Left-breast mammogram, cranio-caudal. 37-year-old patient.
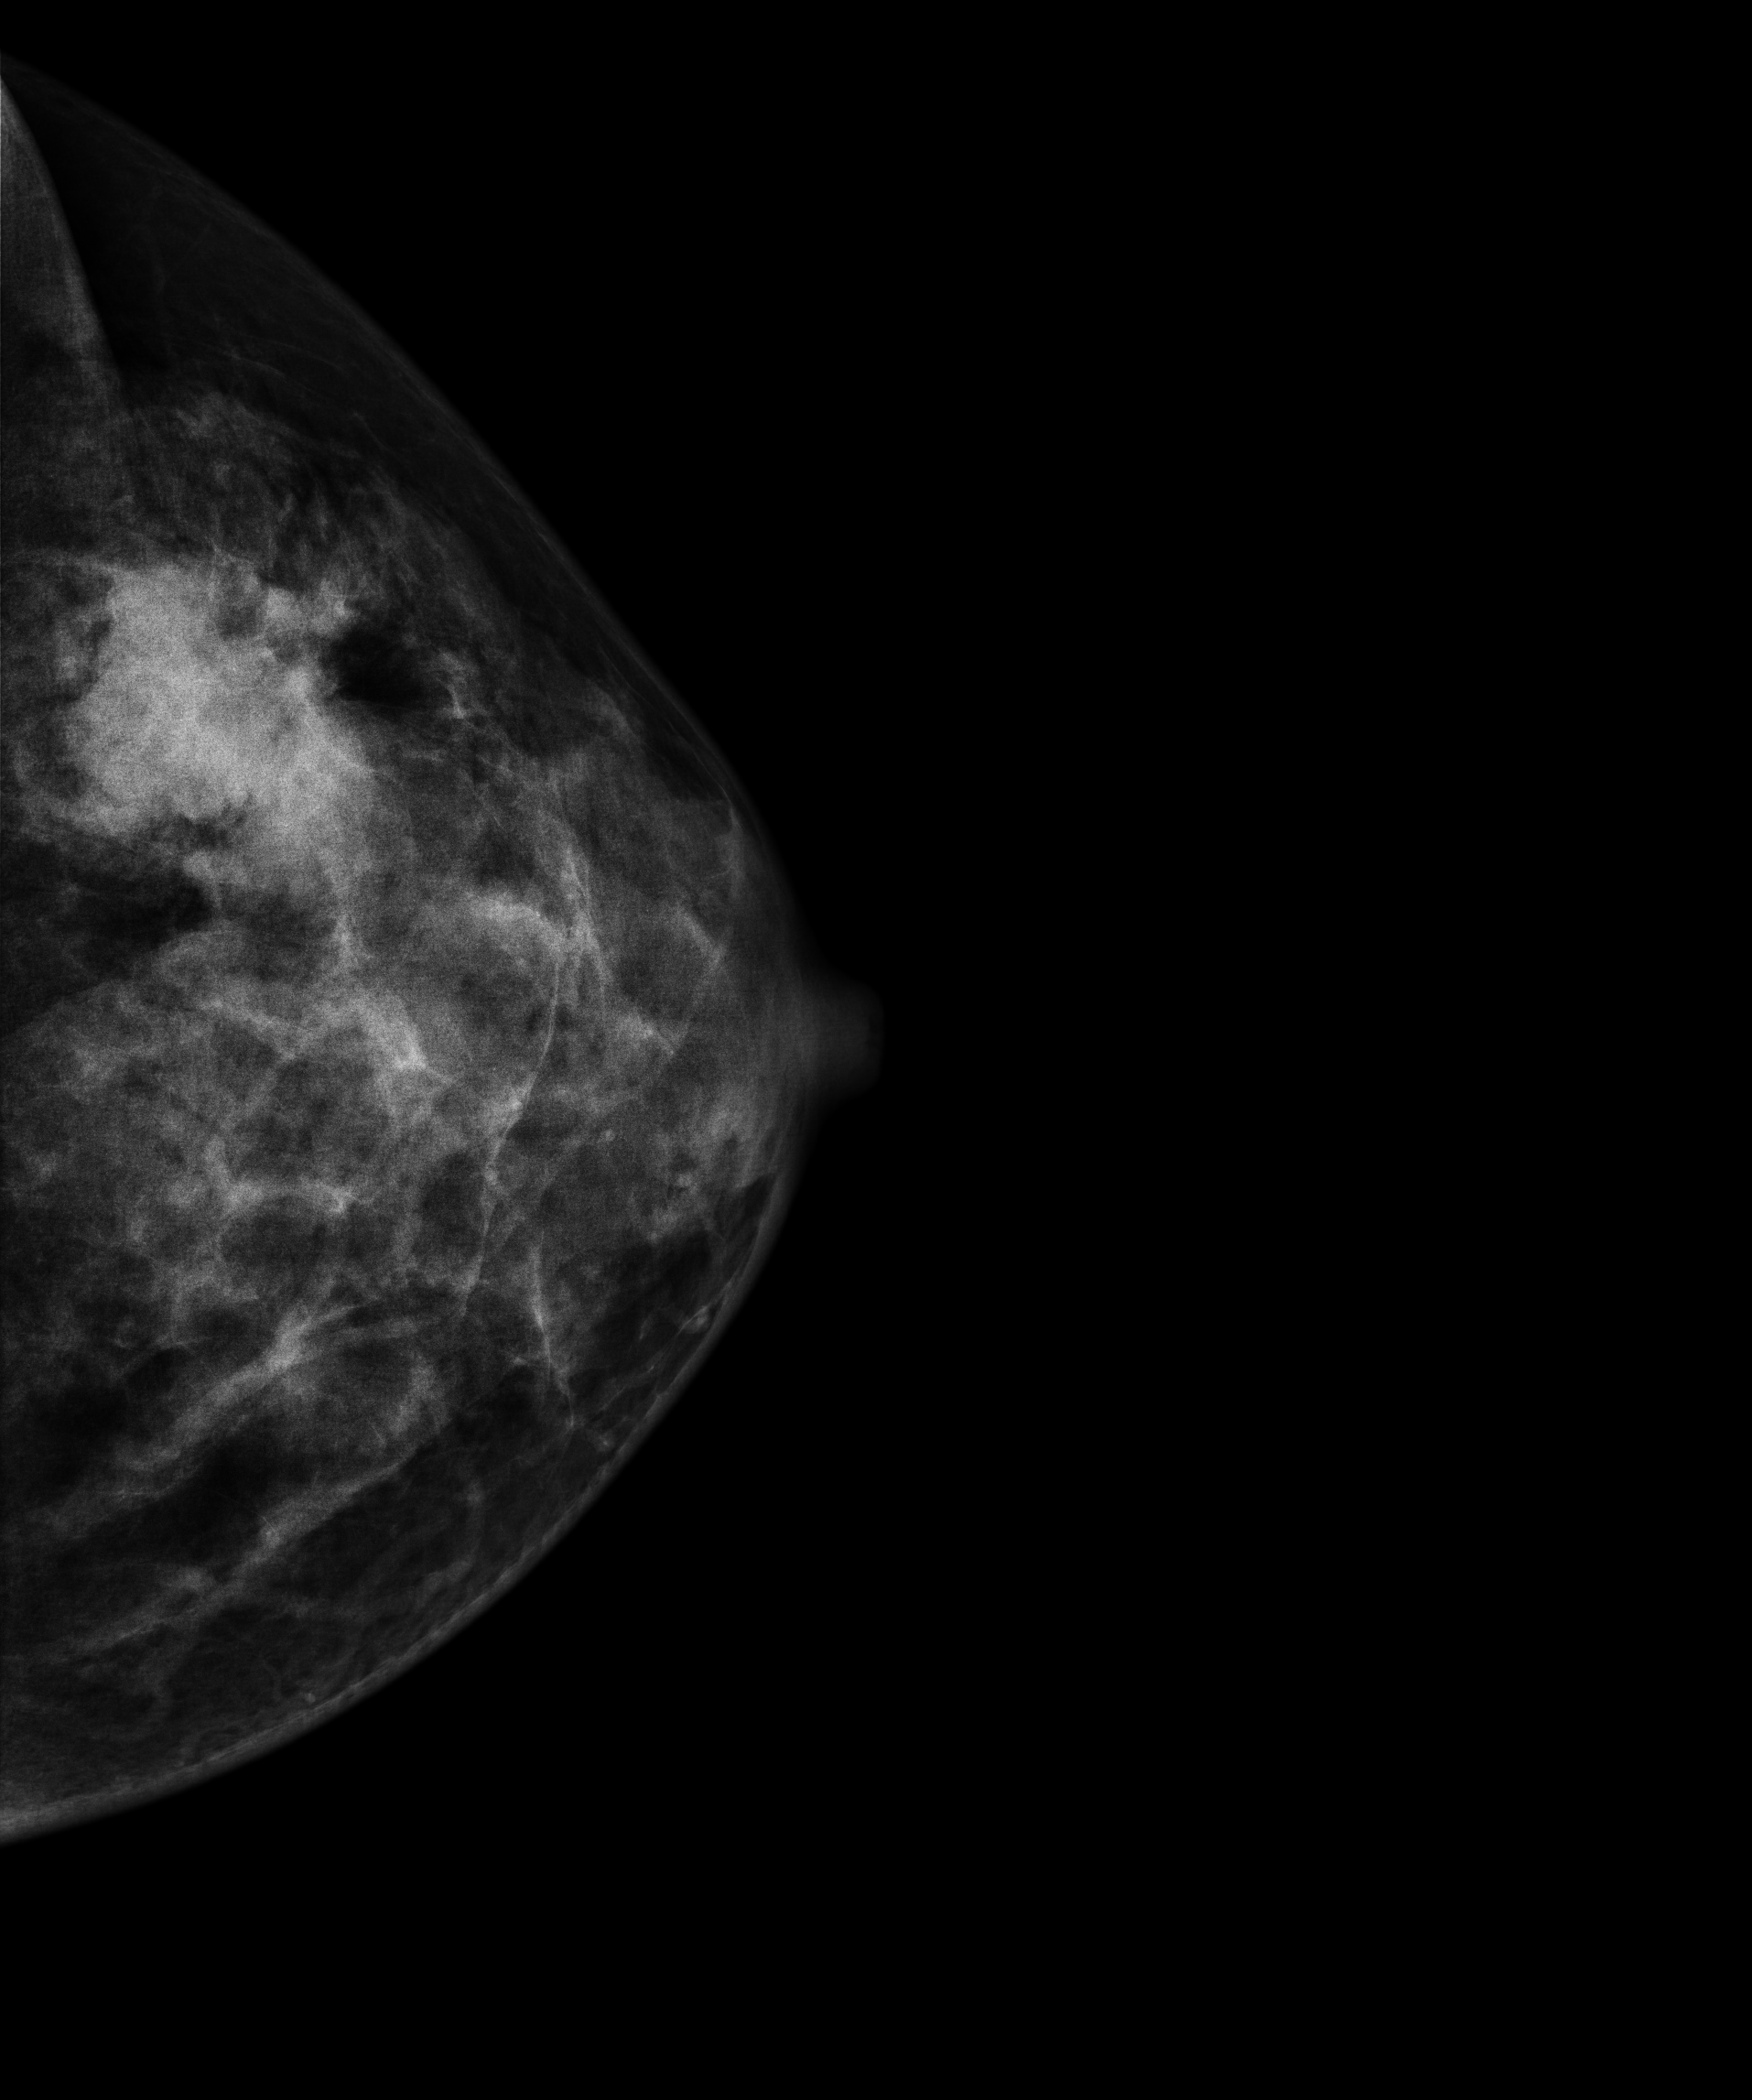
This breast has a mass, histologically confirmed malignant.